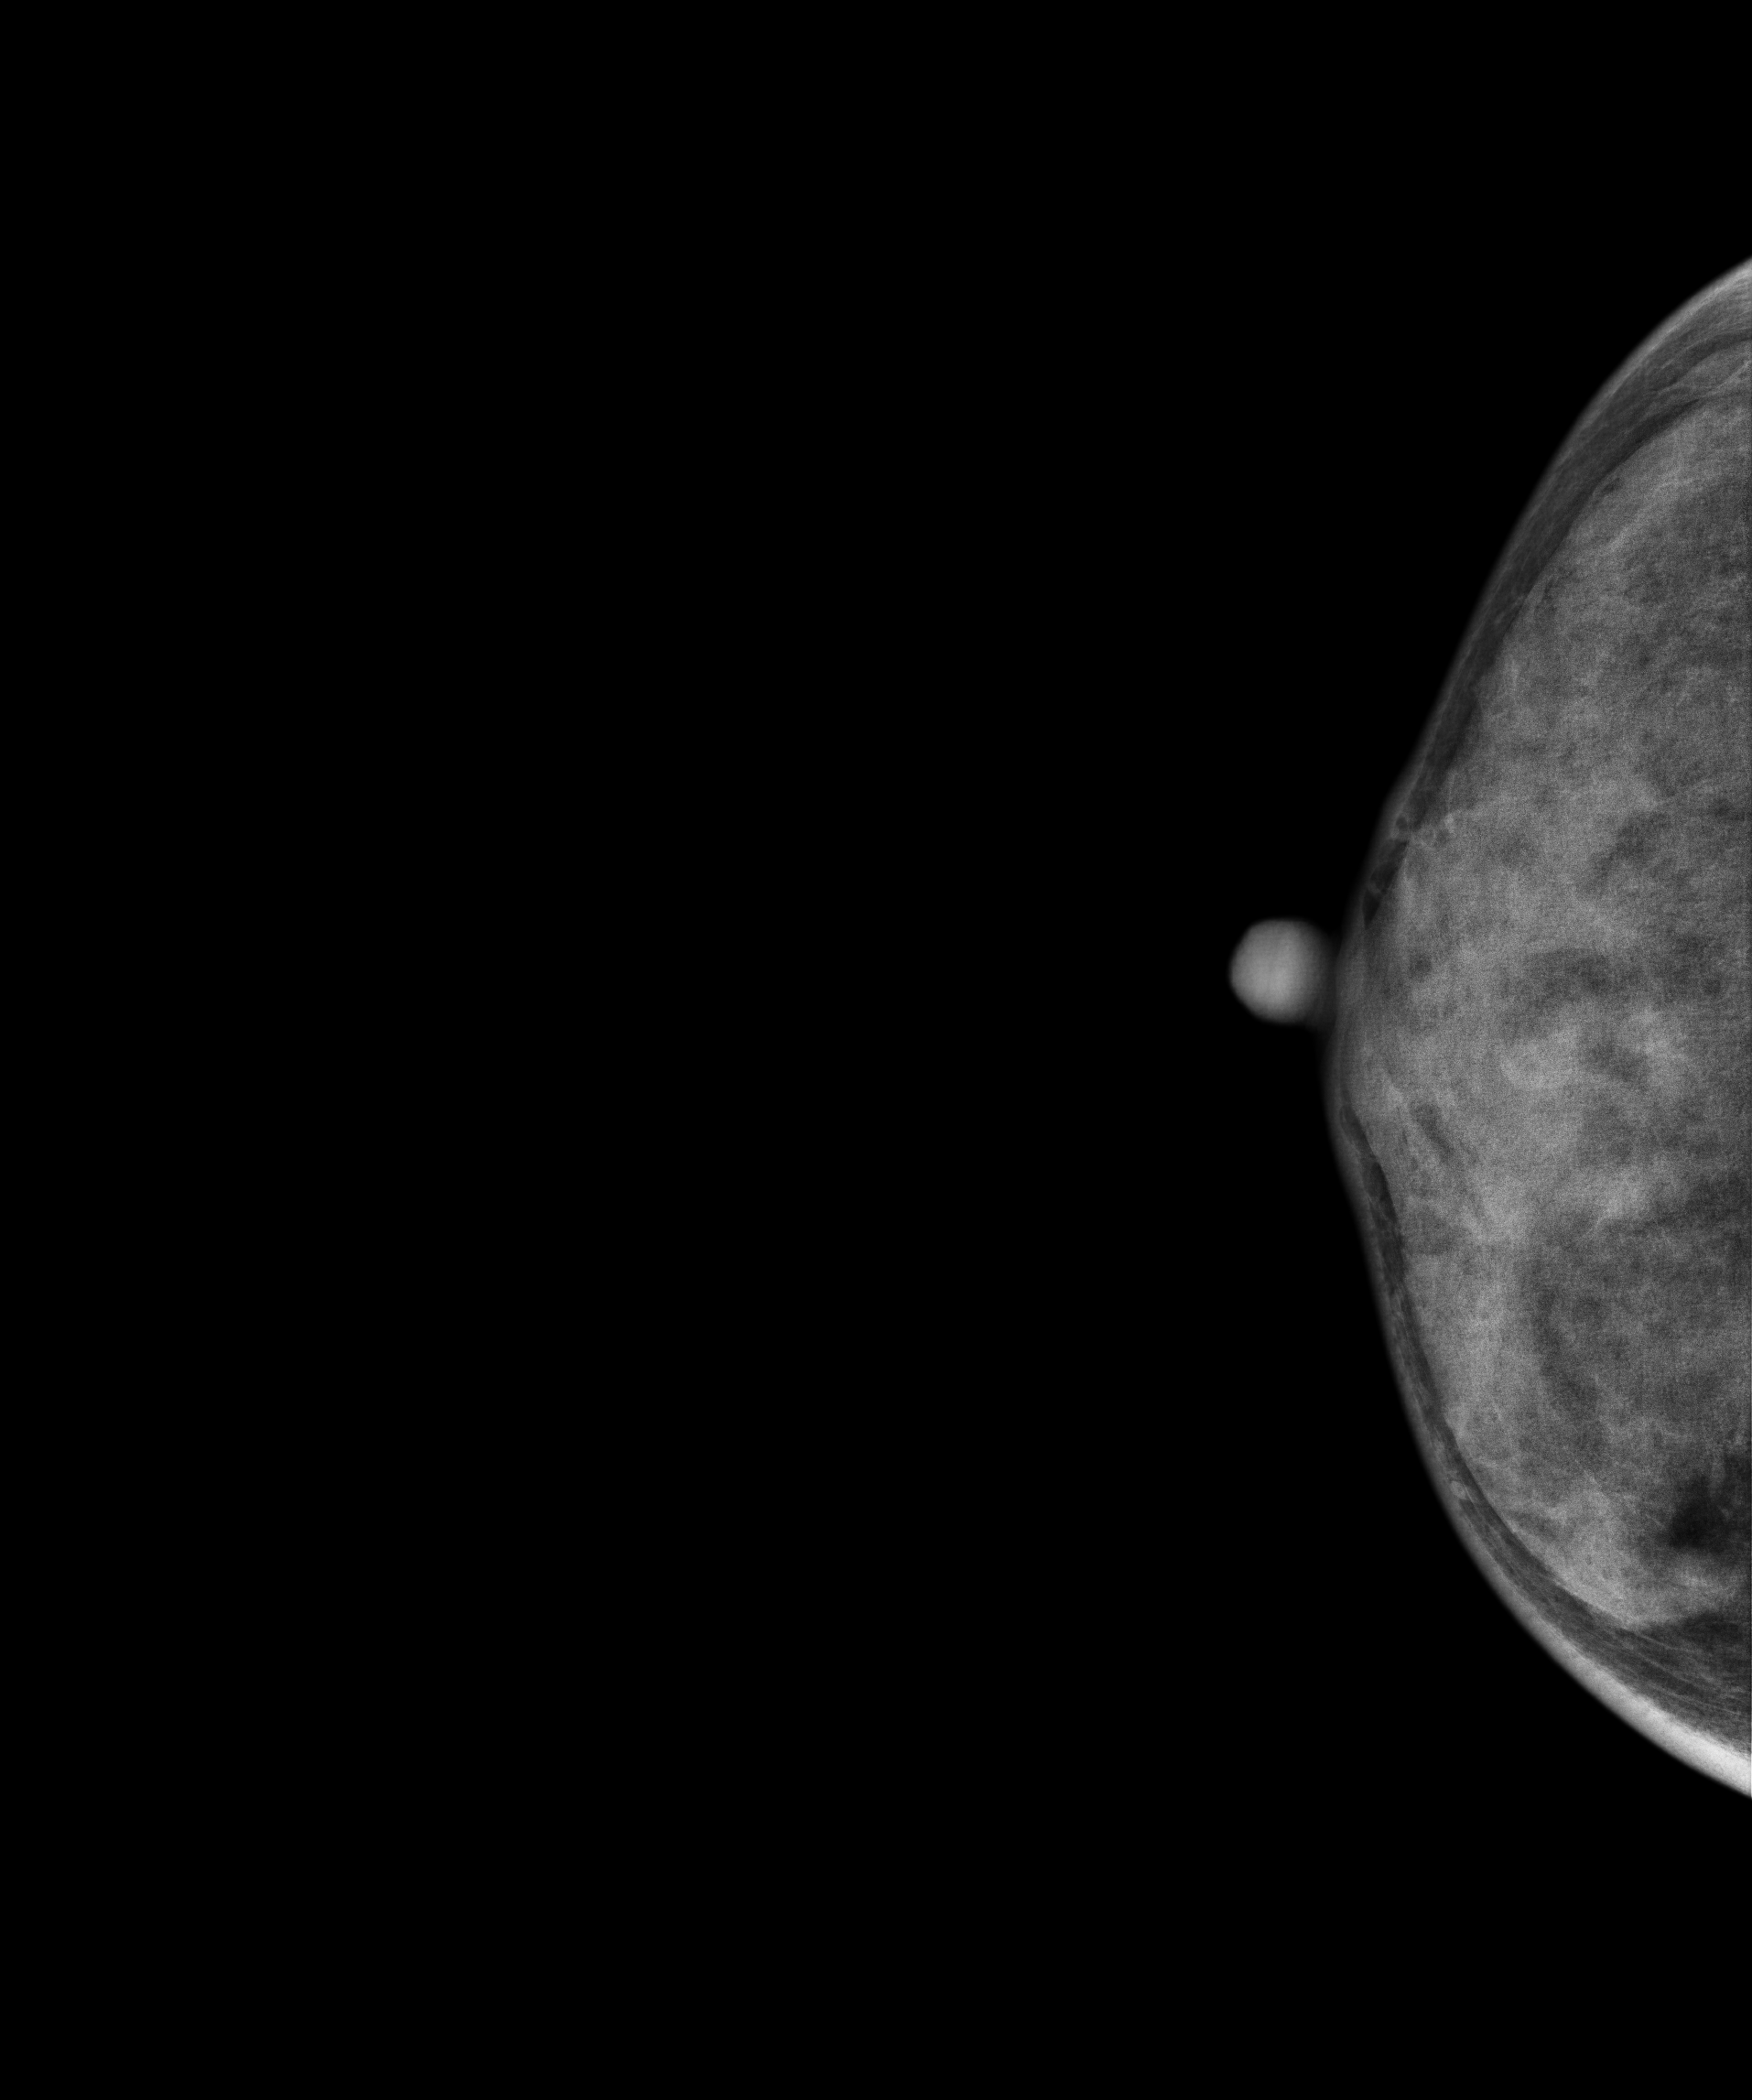
Right-breast mammogram, cranio-caudal. 44 y/o patient.
Contralateral breast — no documented abnormality on this side.